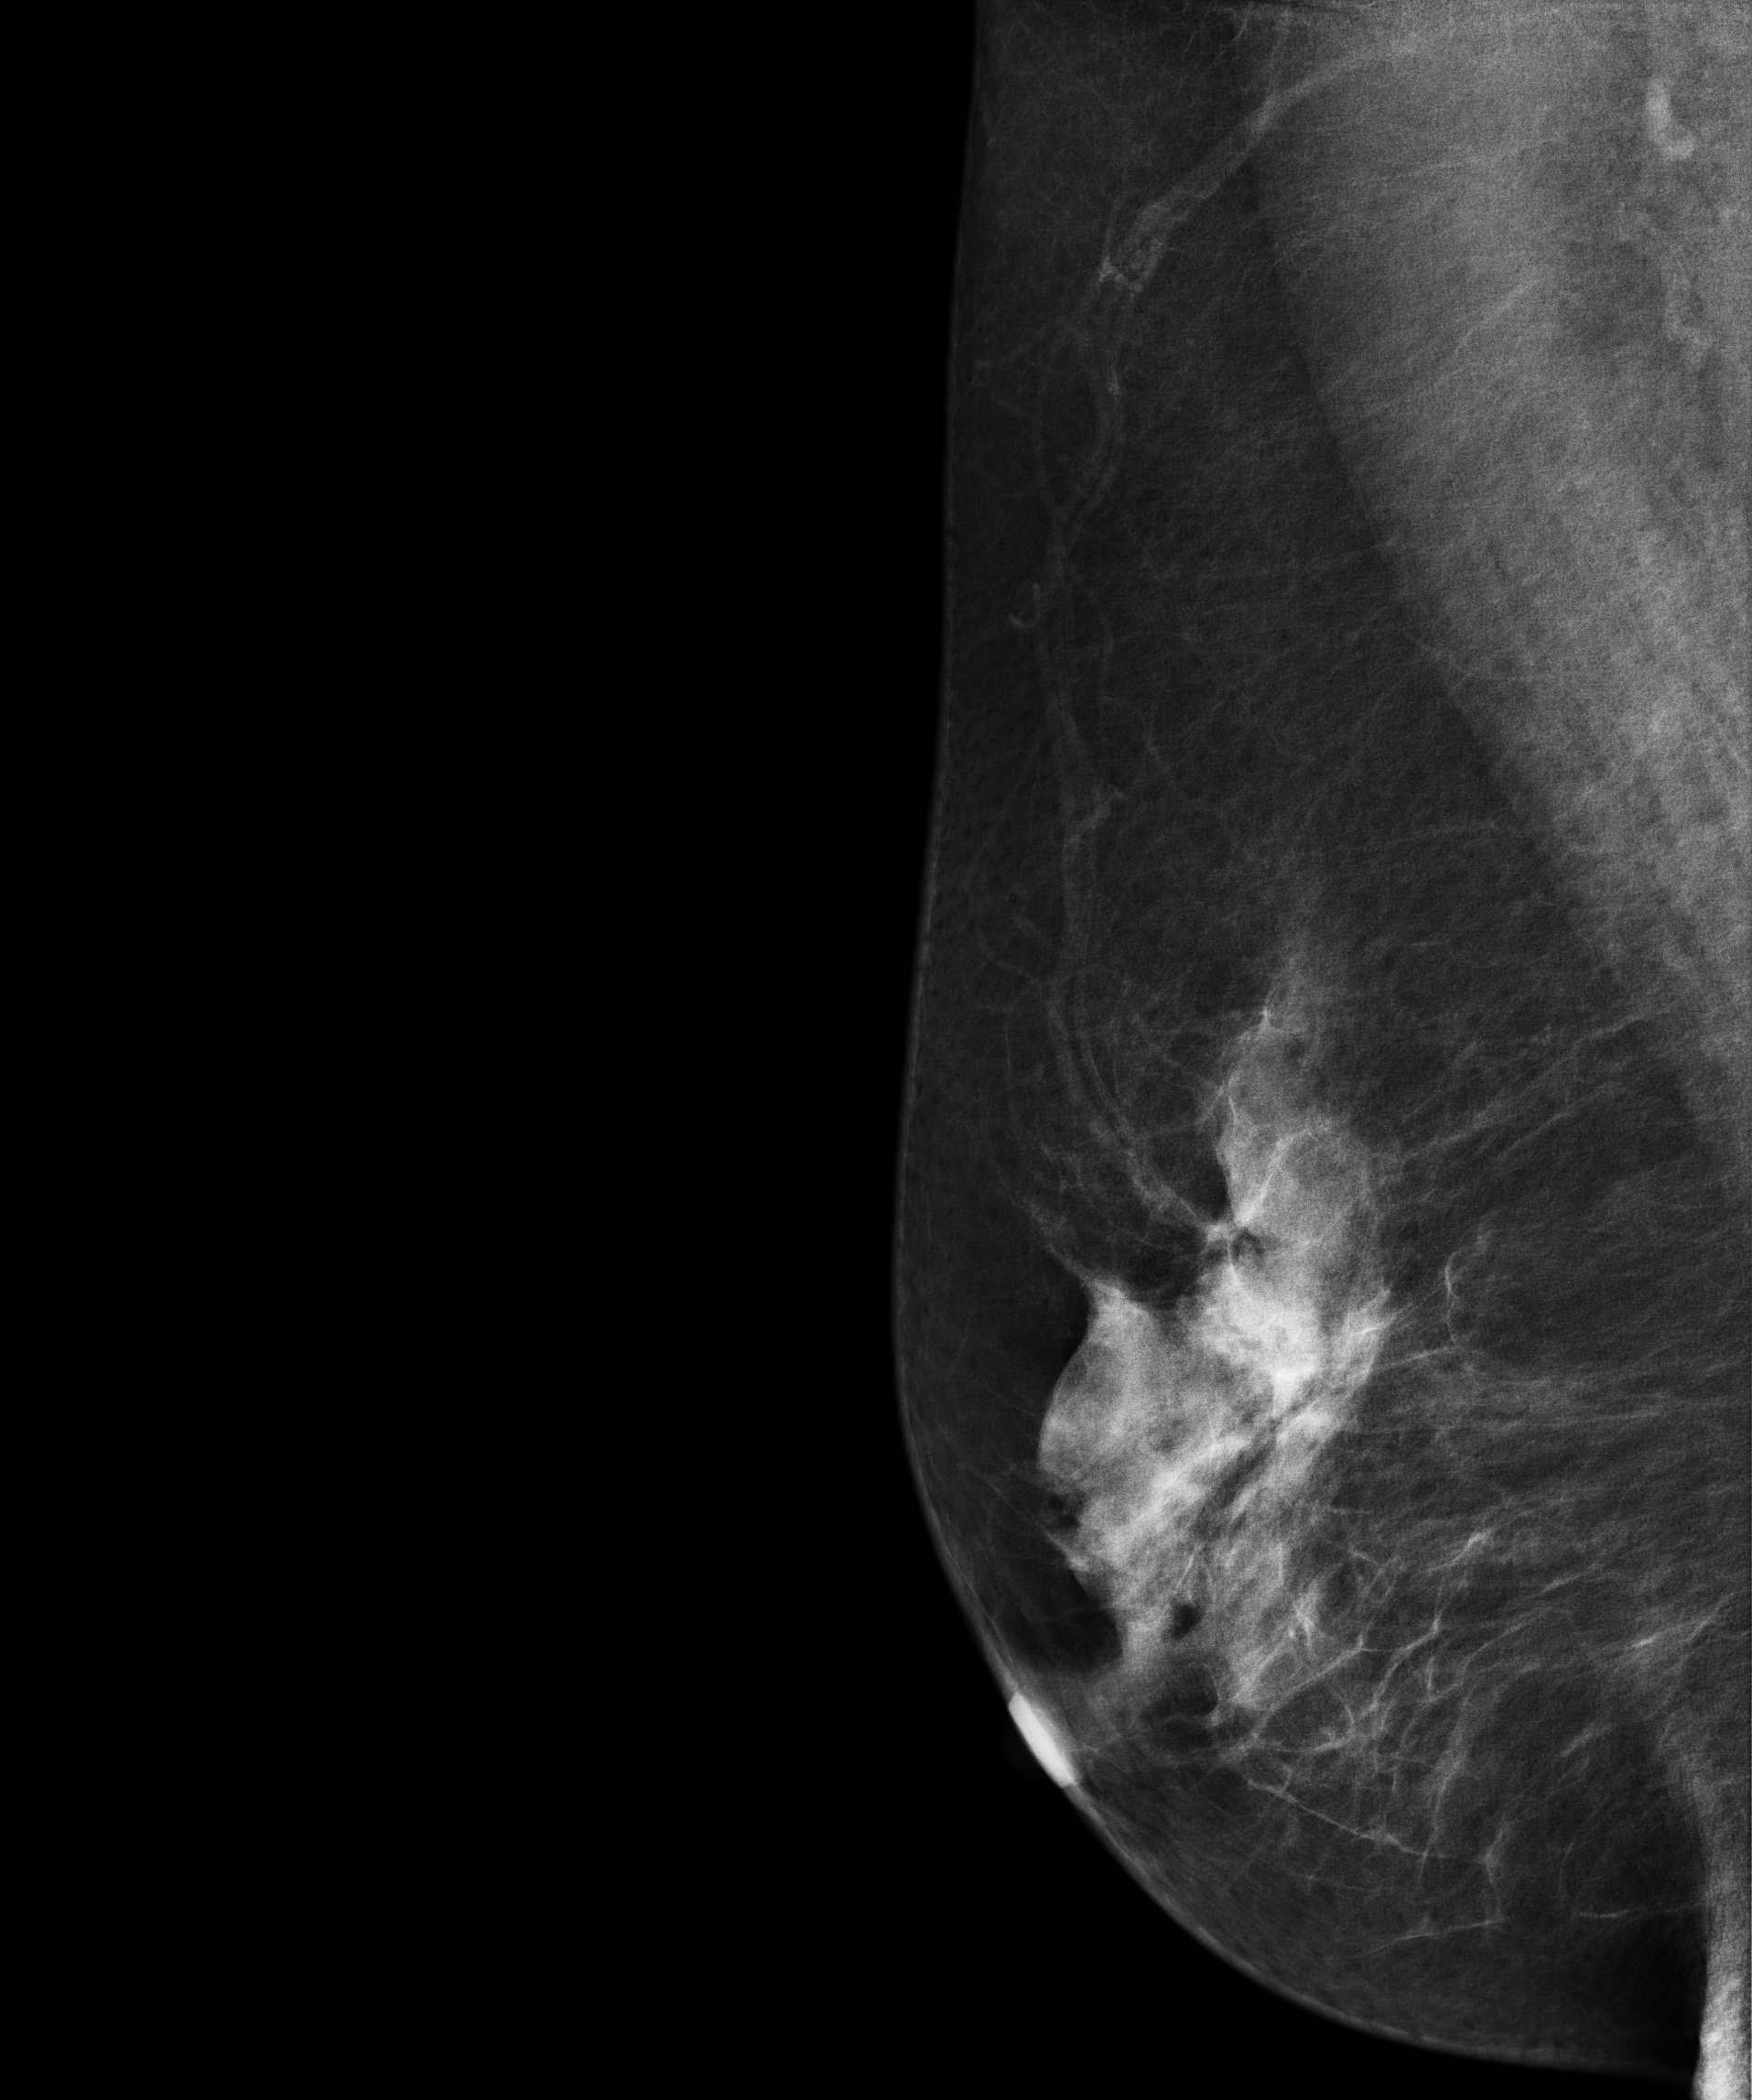
Right-breast mammogram, MLO. Patient age 55.
This breast has a mass, biopsy-proven malignant.